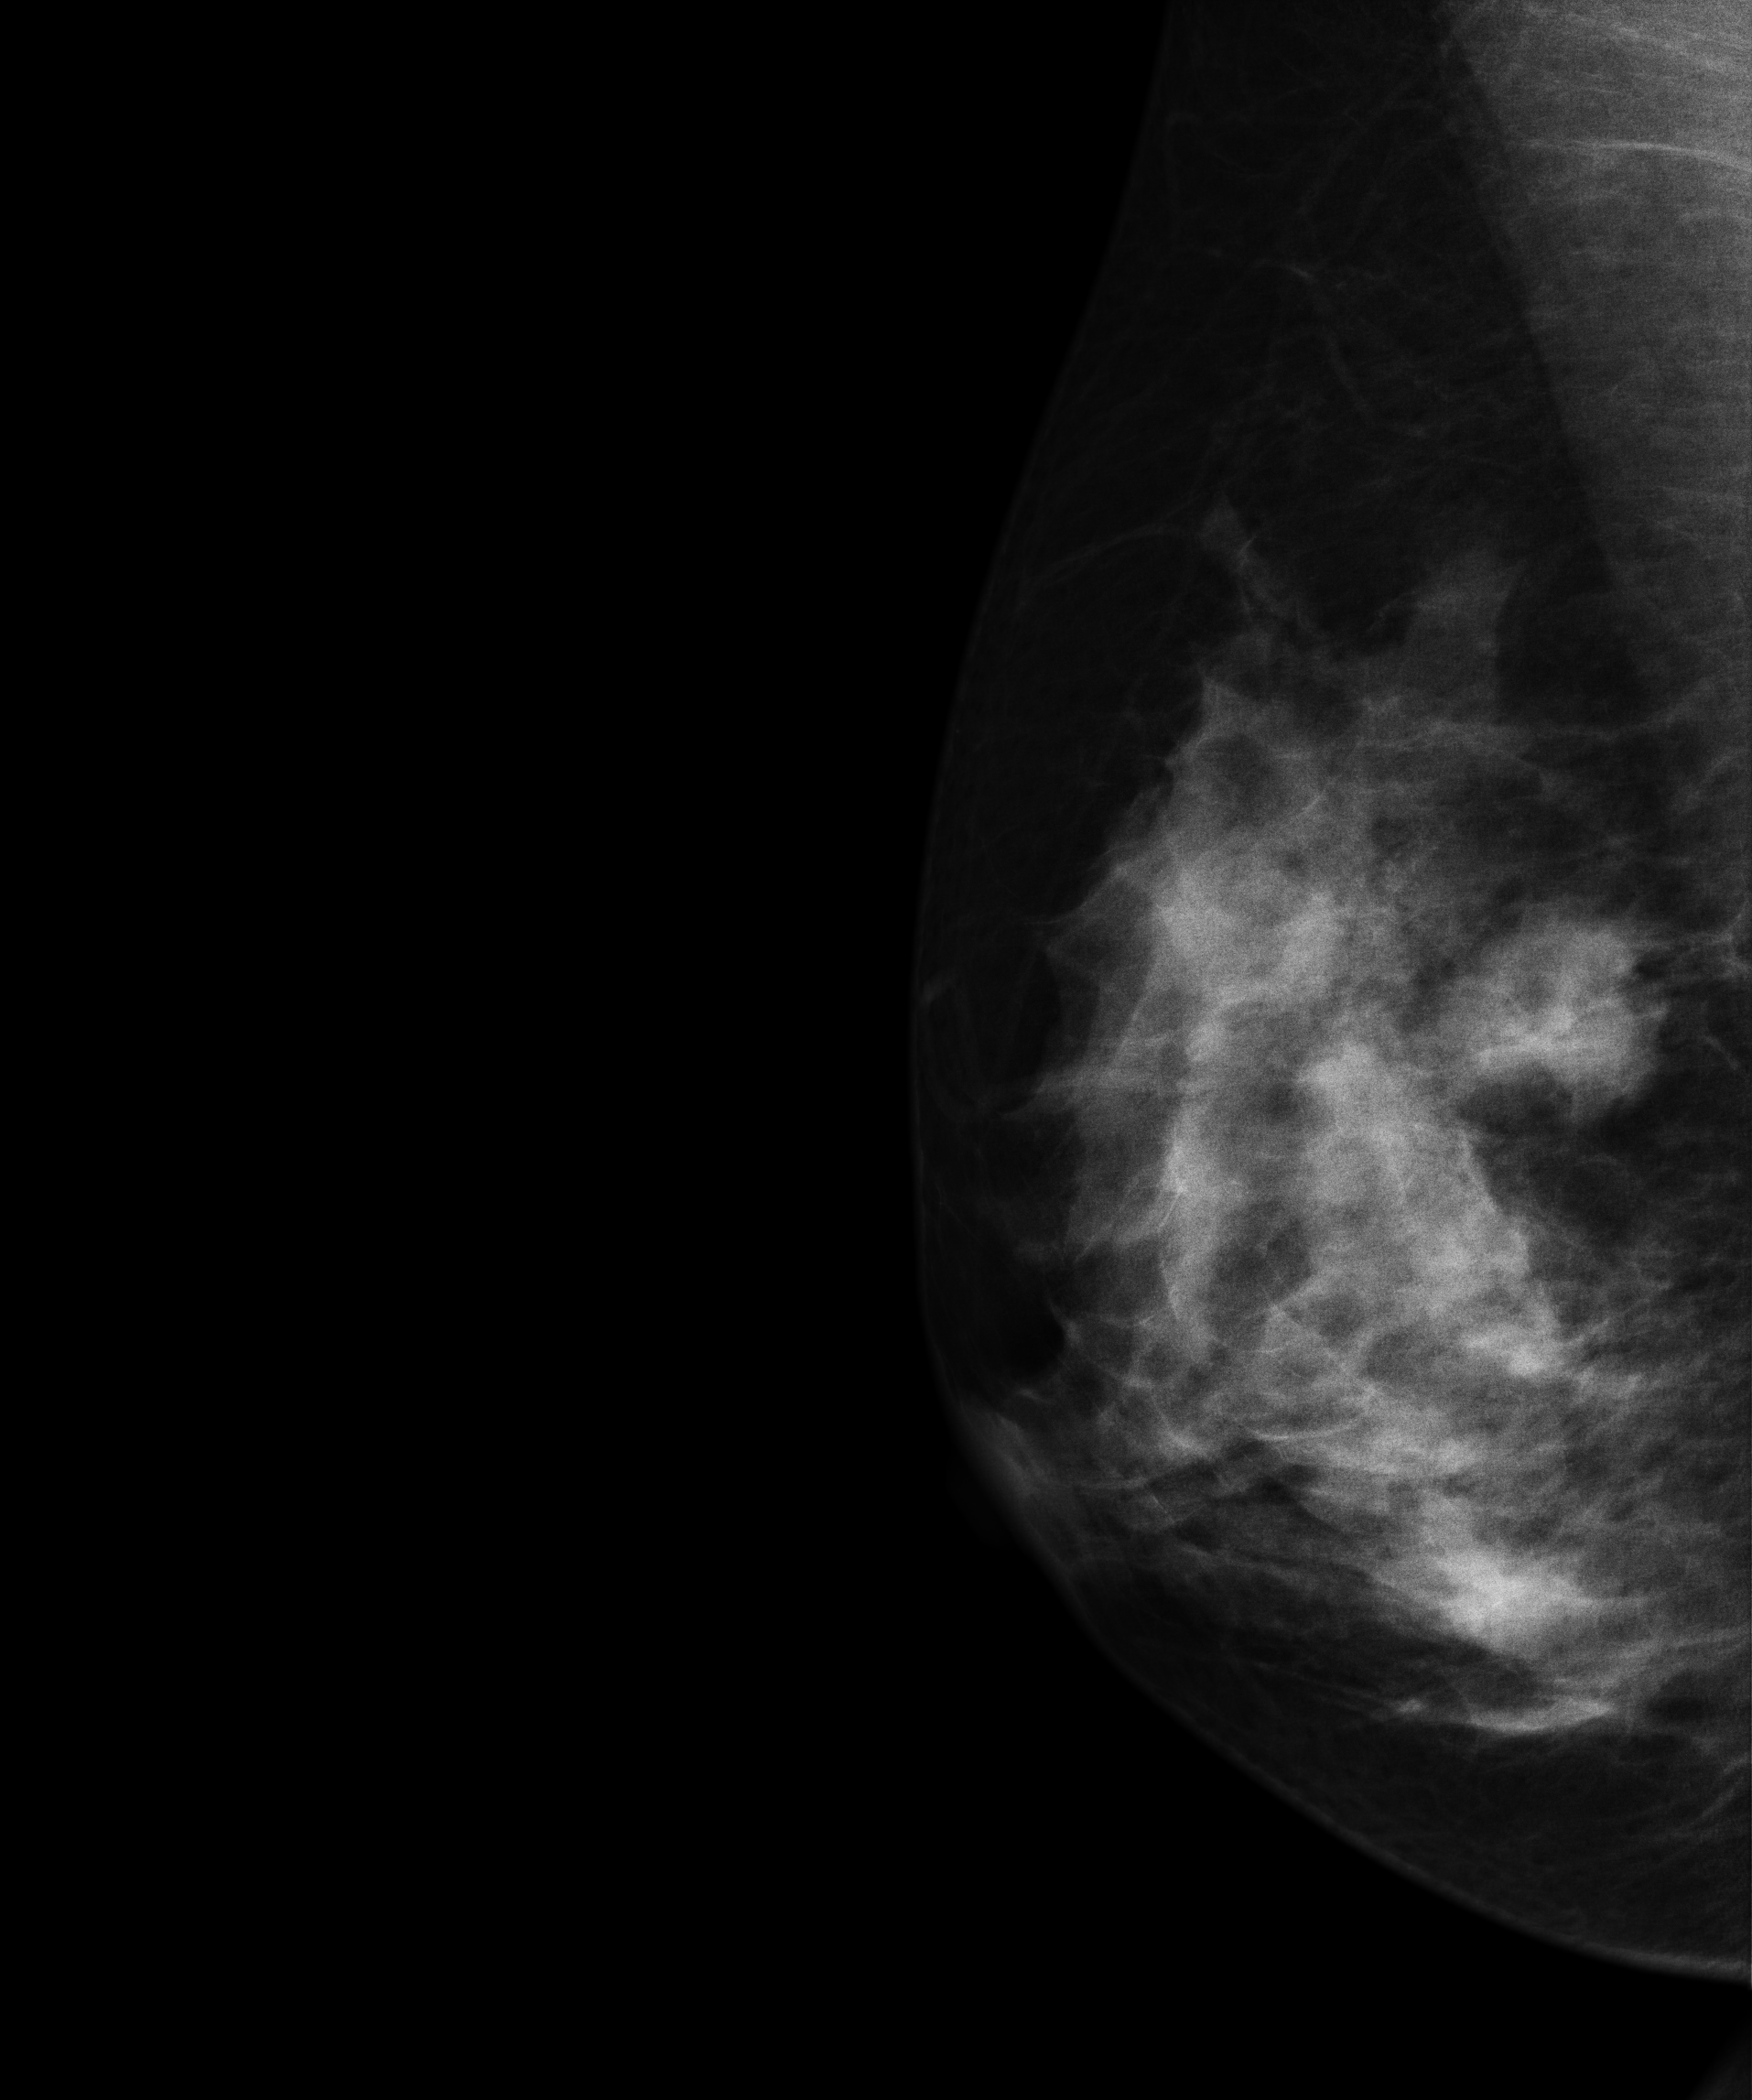
Mammogram, right breast, medio-lateral oblique view. 40 y/o patient.
This breast has a mass, biopsy-proven malignant.